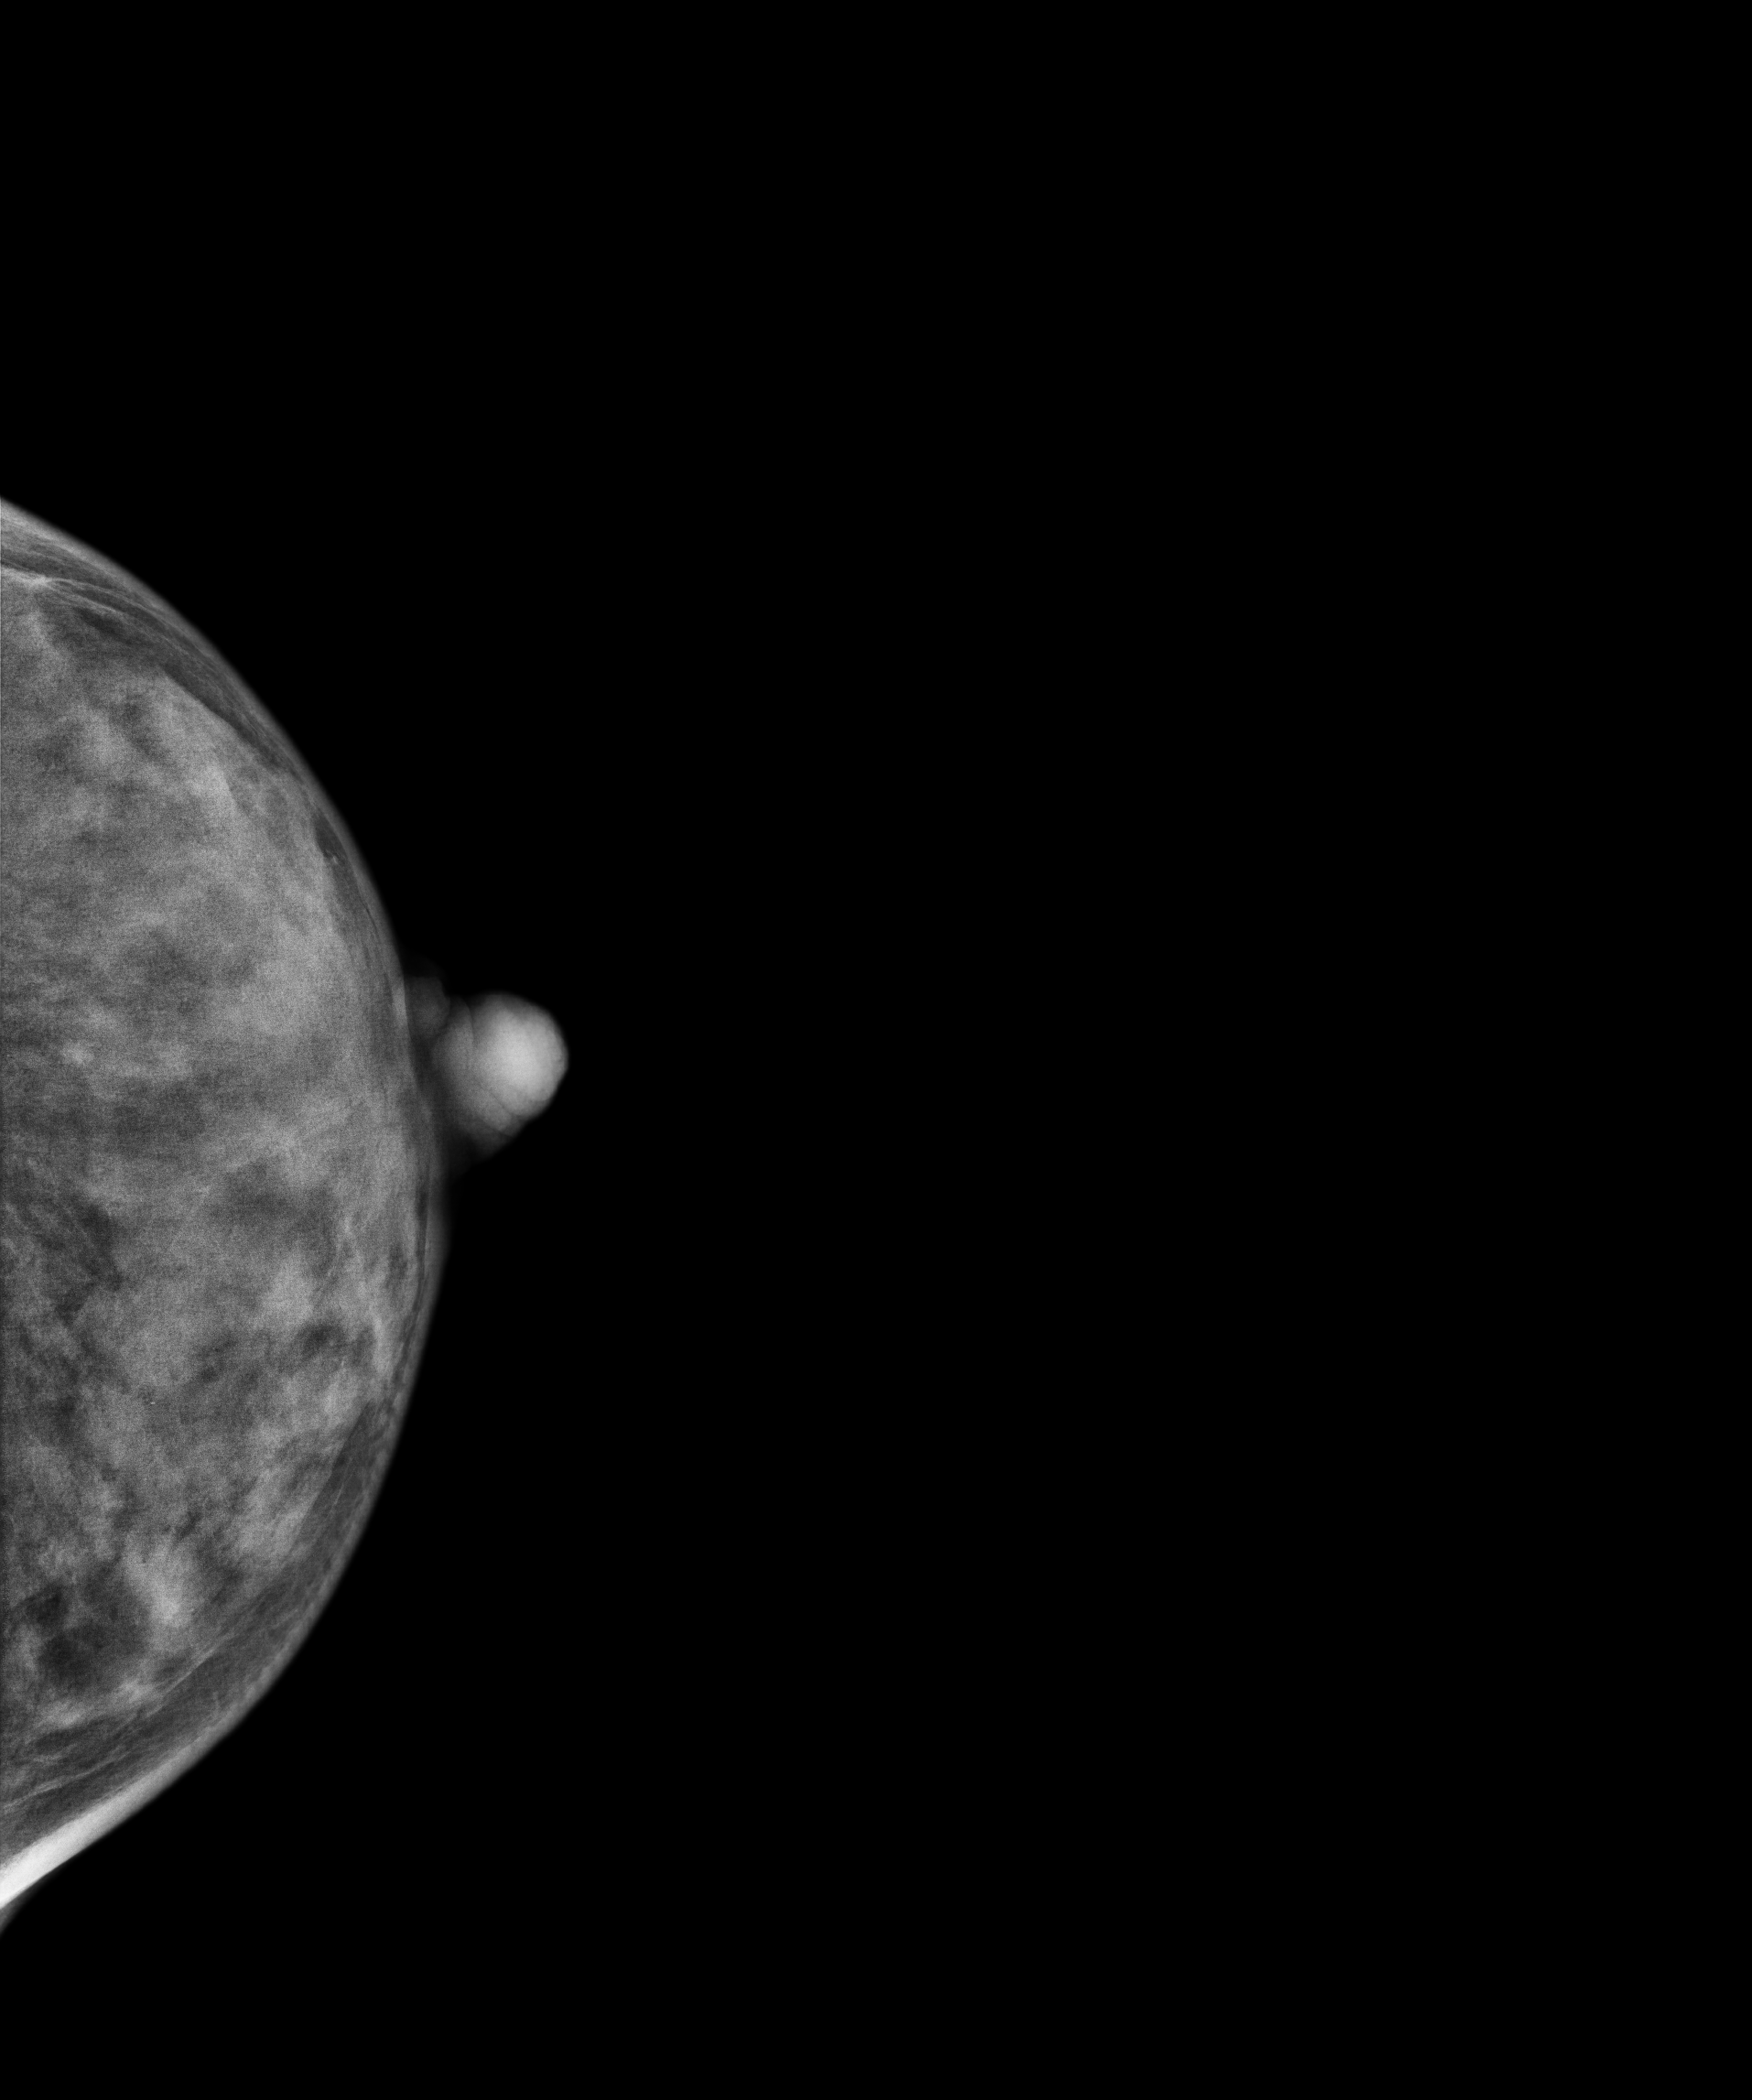
Left-breast mammogram, cranio-caudal. 39 y/o patient.
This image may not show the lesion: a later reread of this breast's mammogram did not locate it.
This breast has a mass, pathology-confirmed benign.